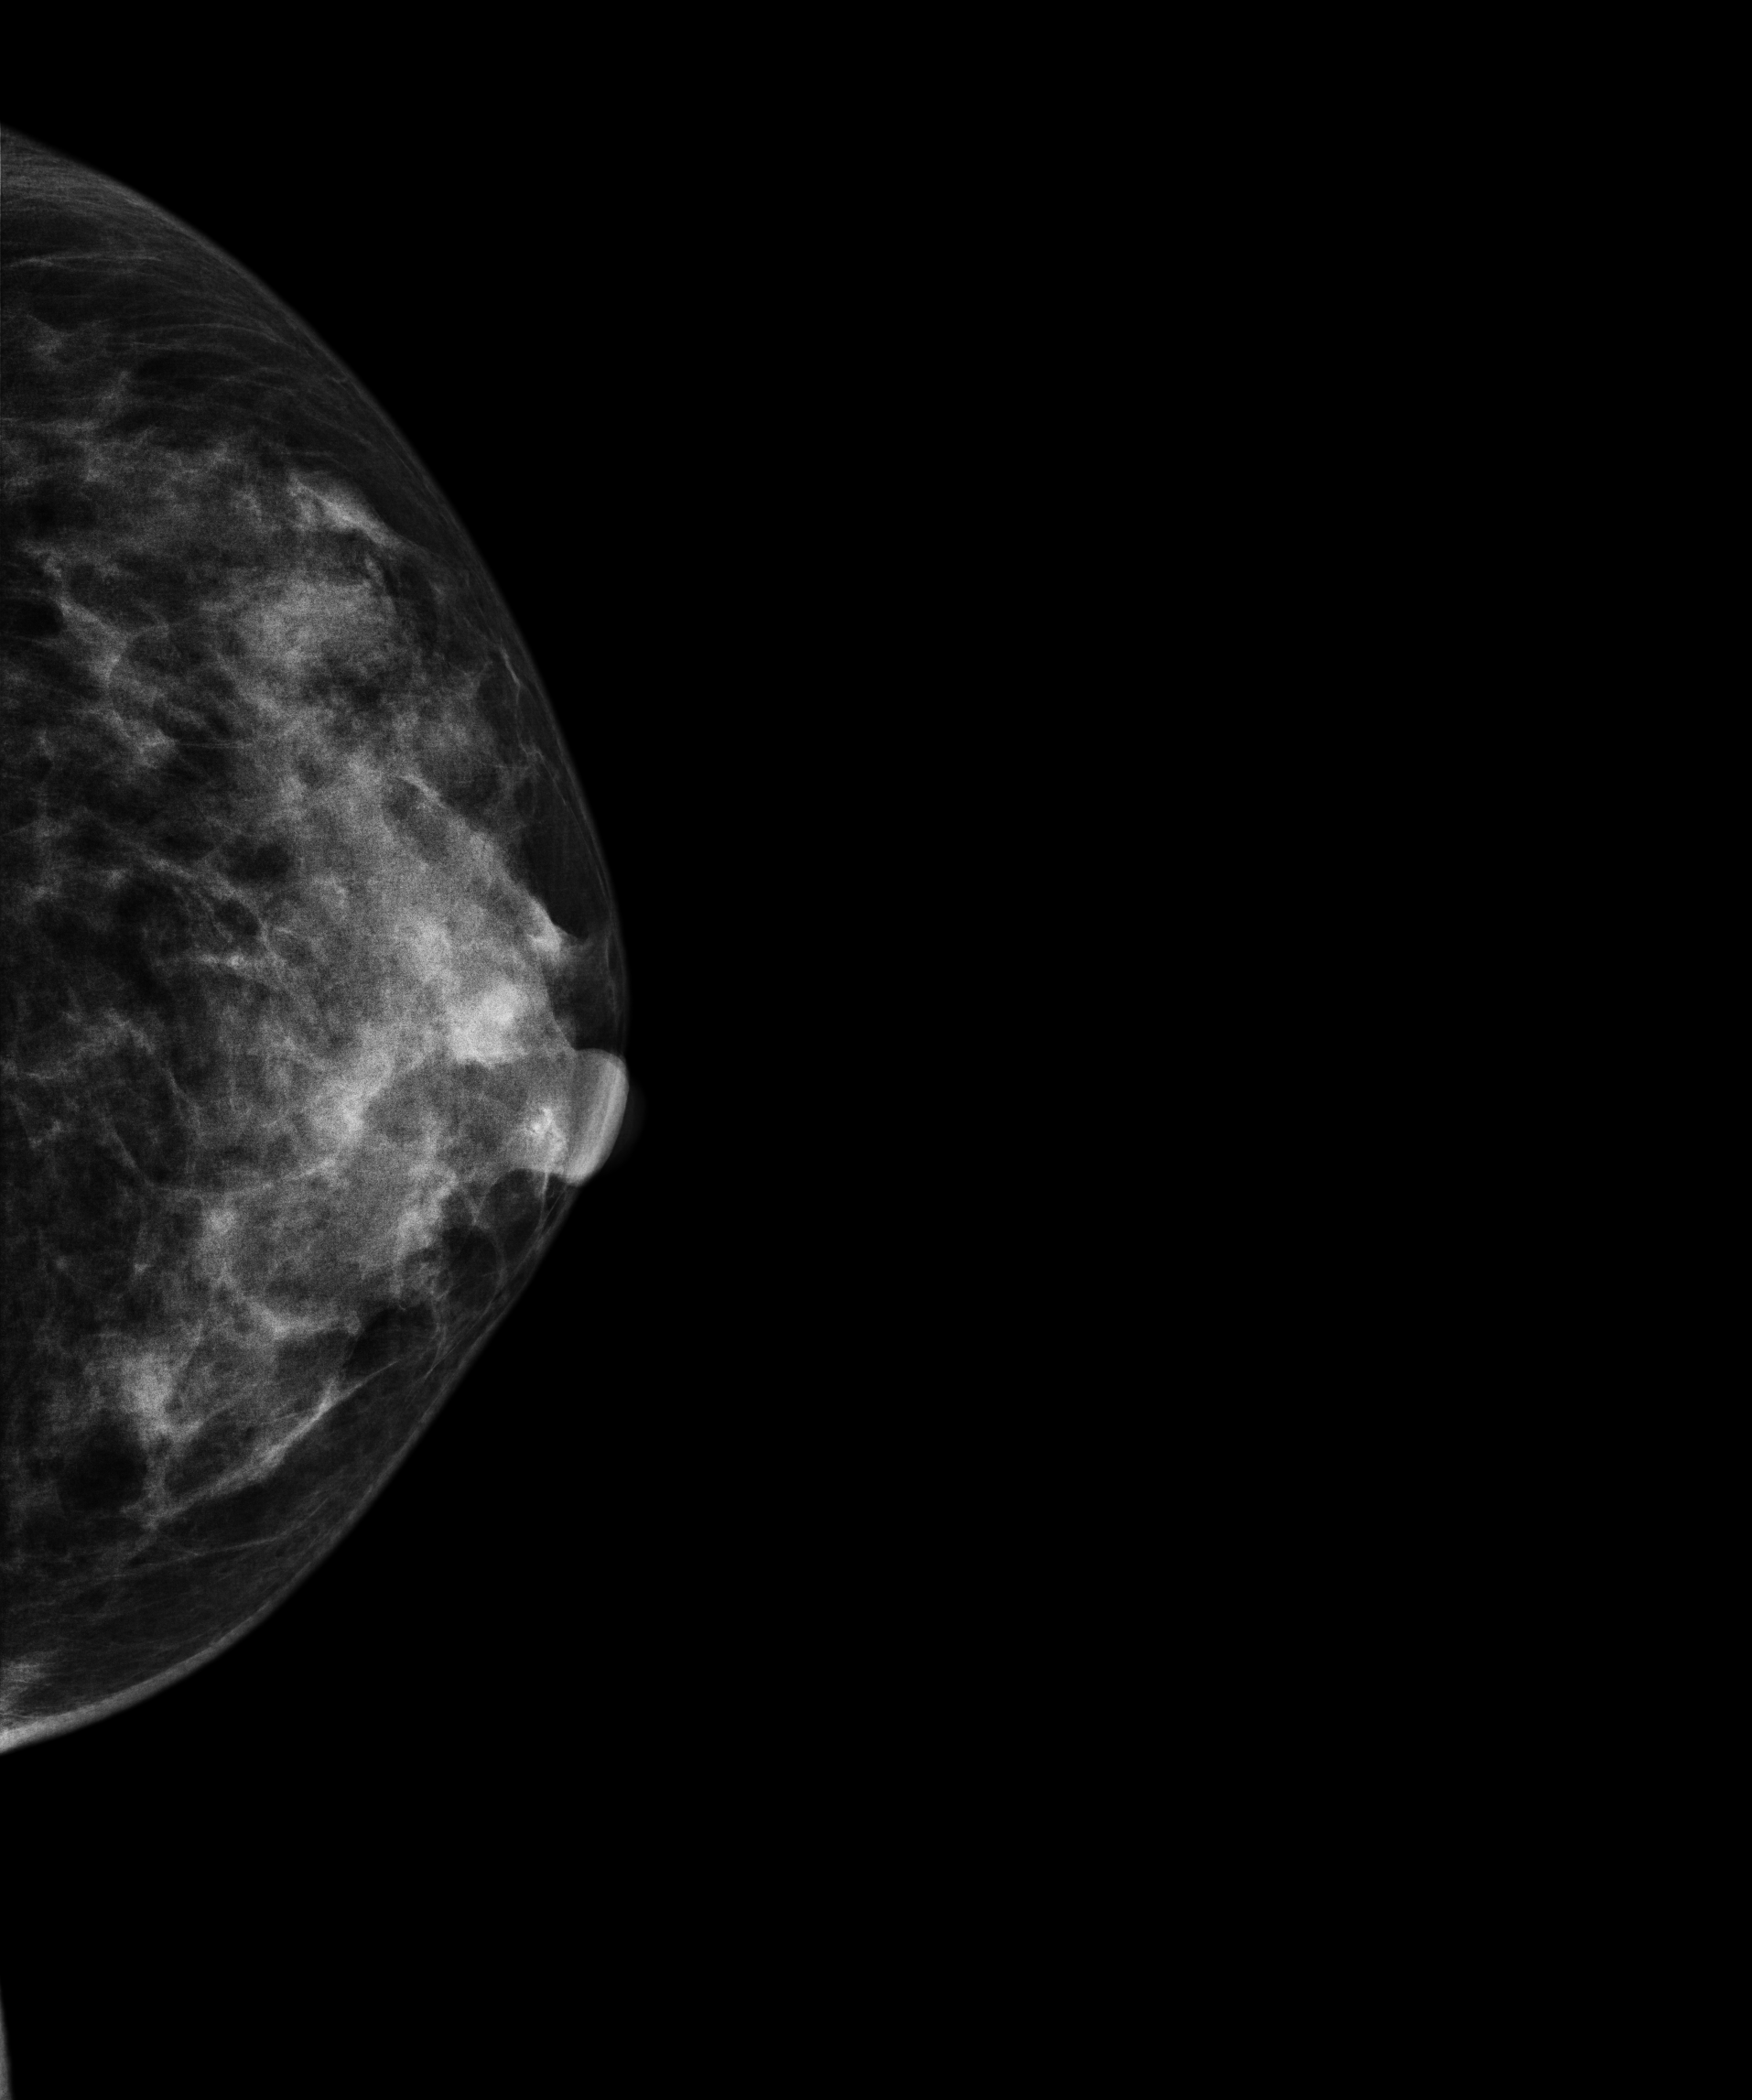
Cranio-caudal mammogram of the left breast. Patient age 41.
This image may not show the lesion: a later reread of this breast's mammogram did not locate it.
This breast has a mass, biopsy-proven benign.